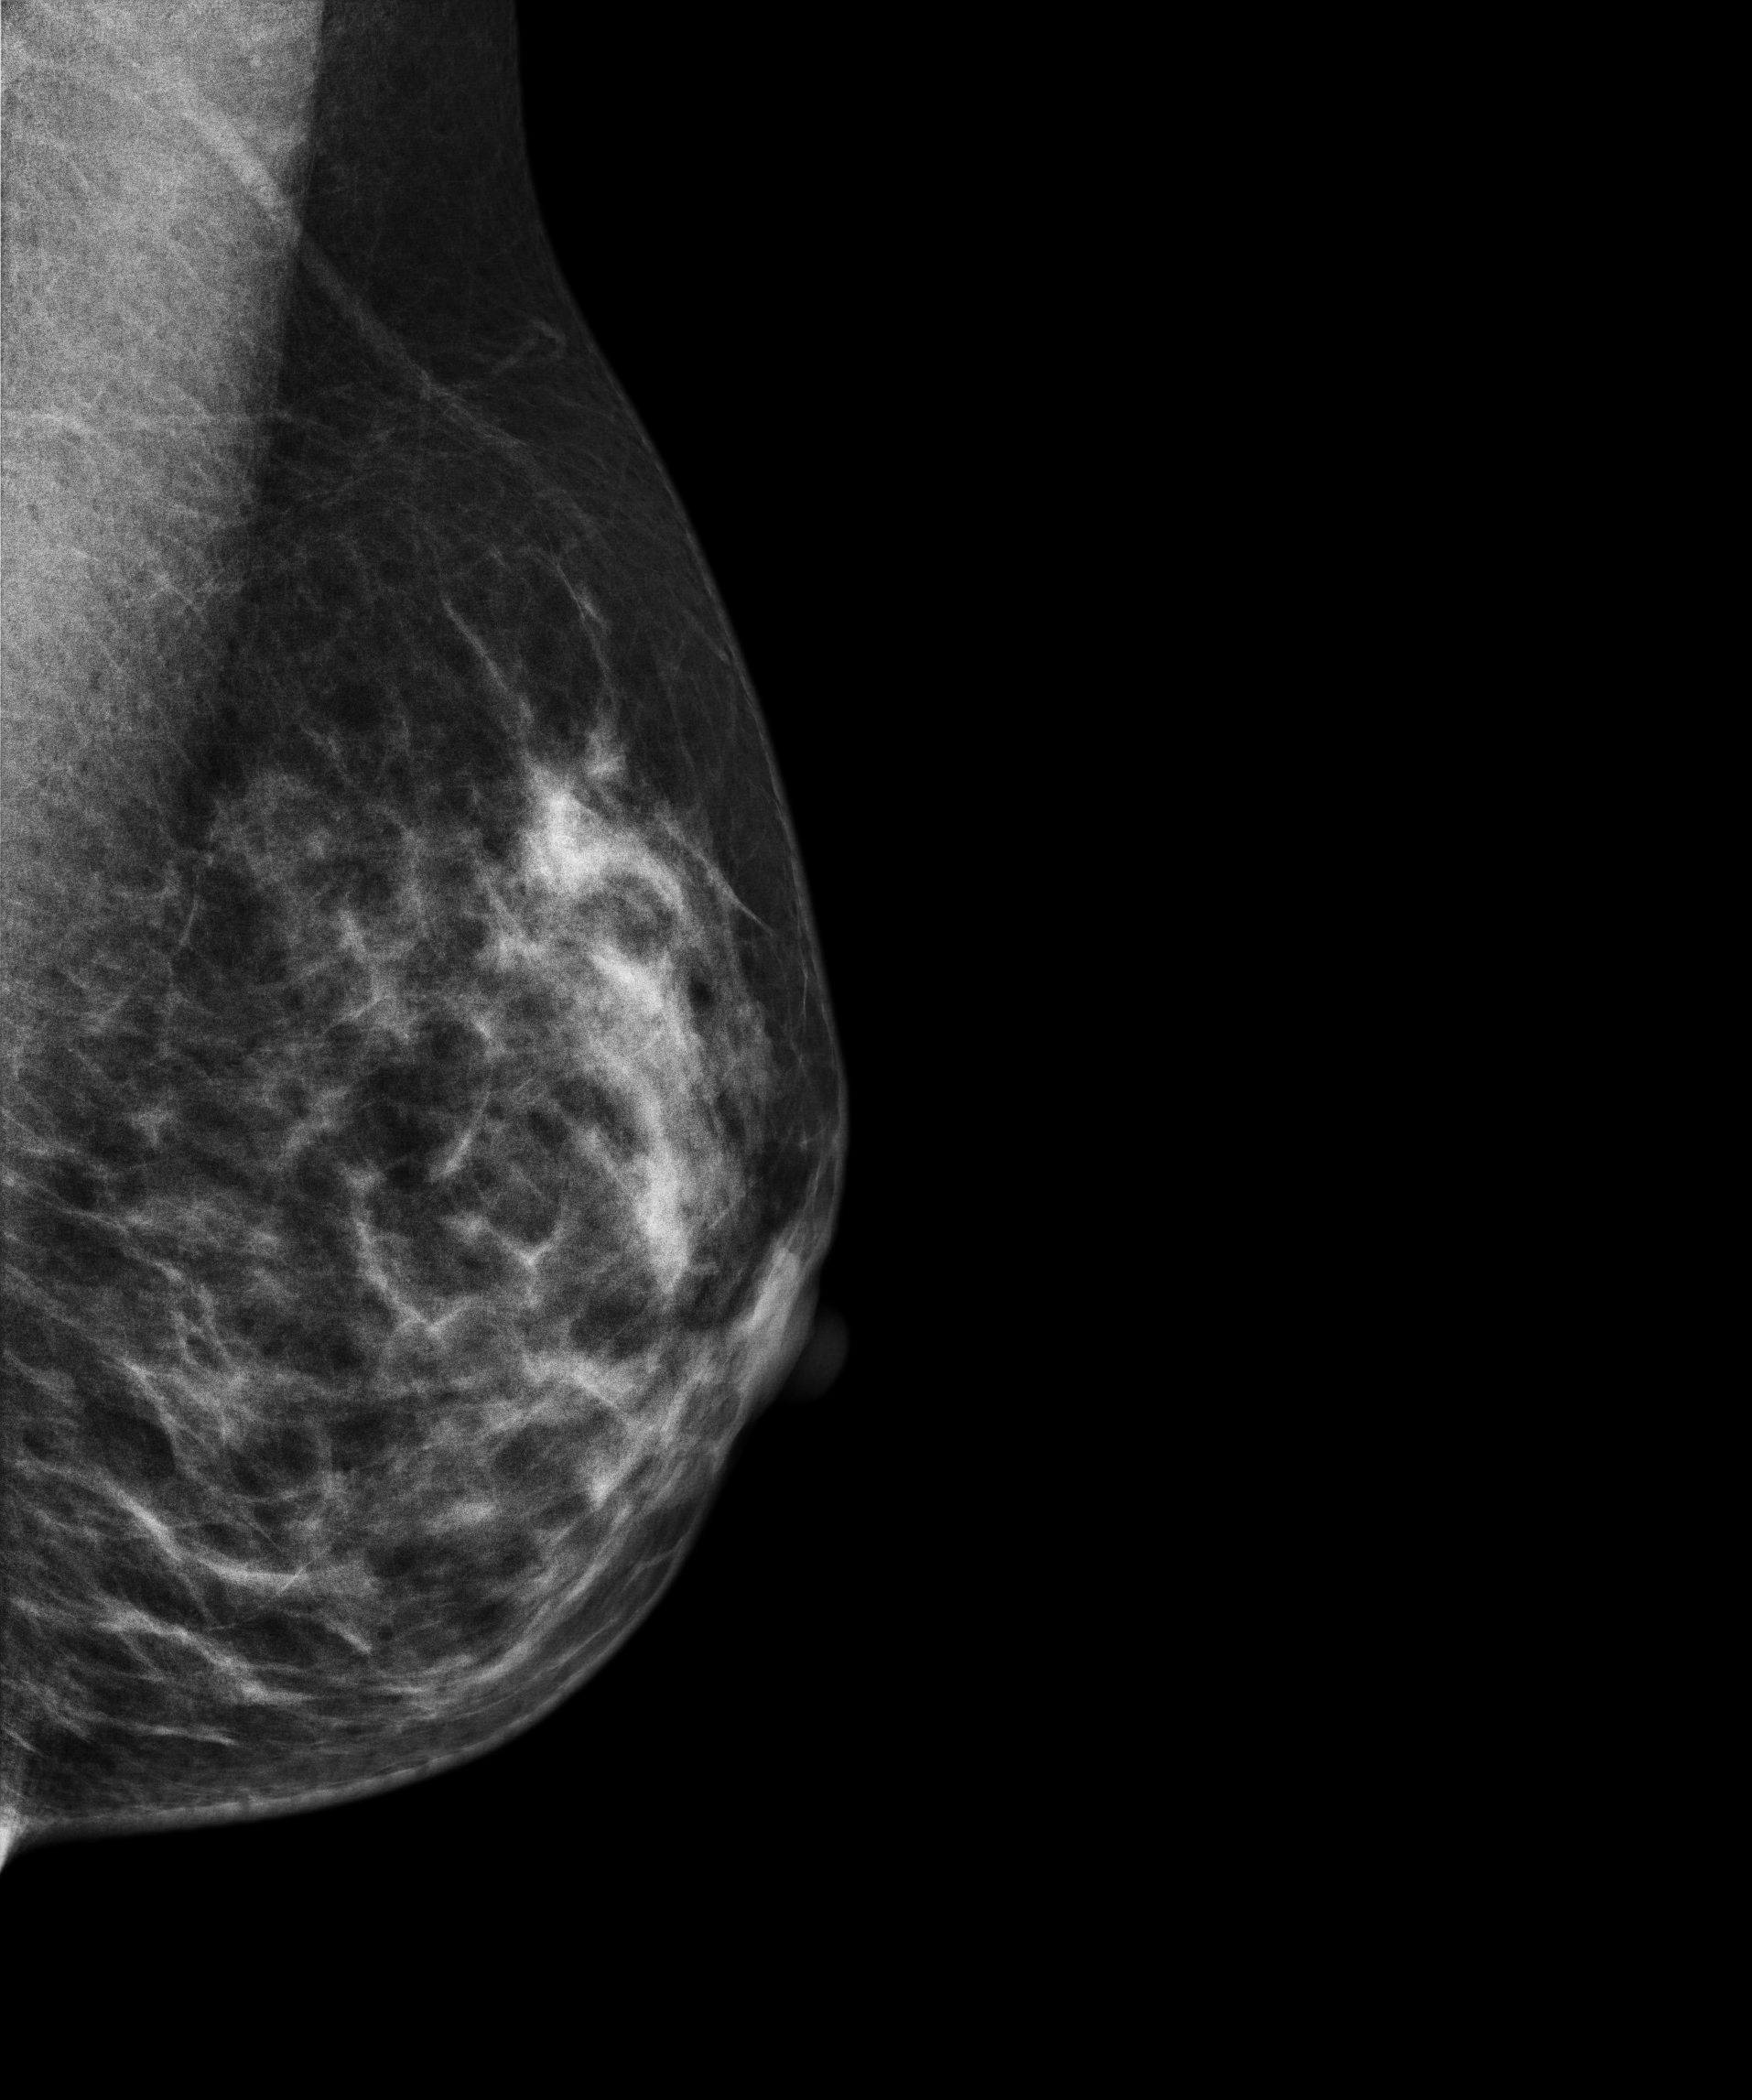
Medio-lateral oblique mammogram of the left breast. 27-year-old patient.
This breast has a mass, pathology-confirmed malignant.